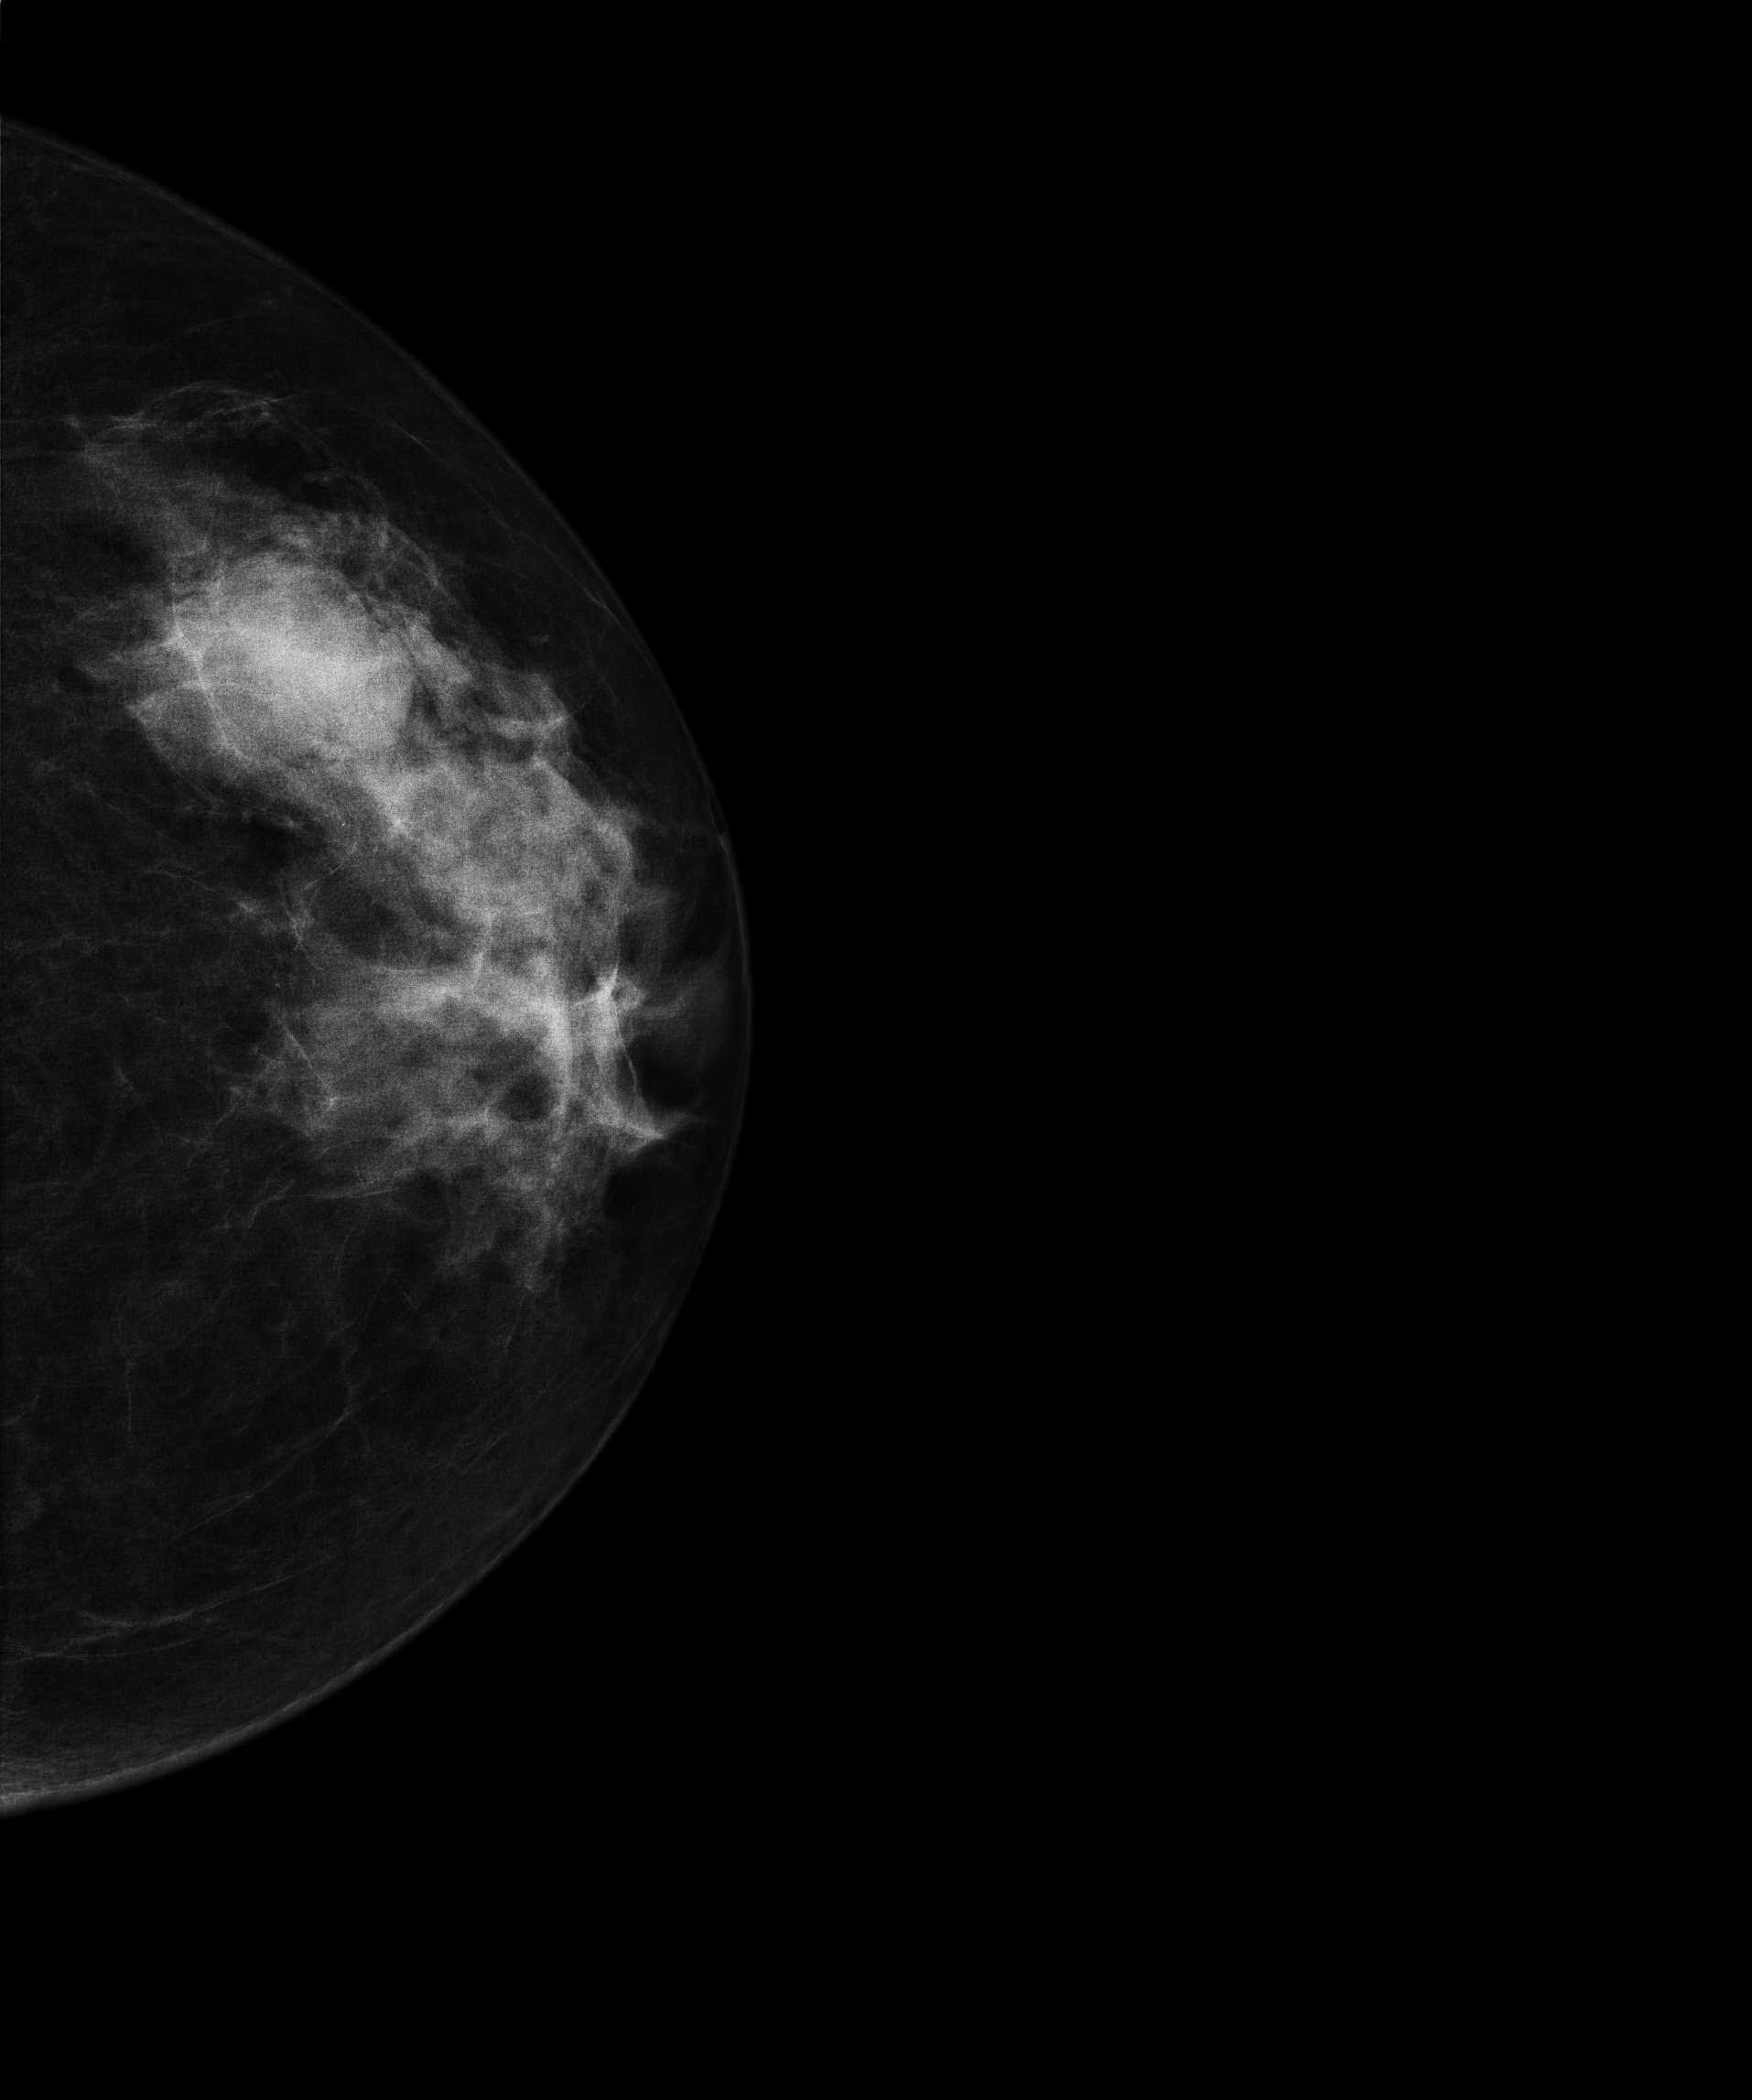
CC mammogram of the left breast. Patient age 67.
This breast has a mass, biopsy-confirmed benign.